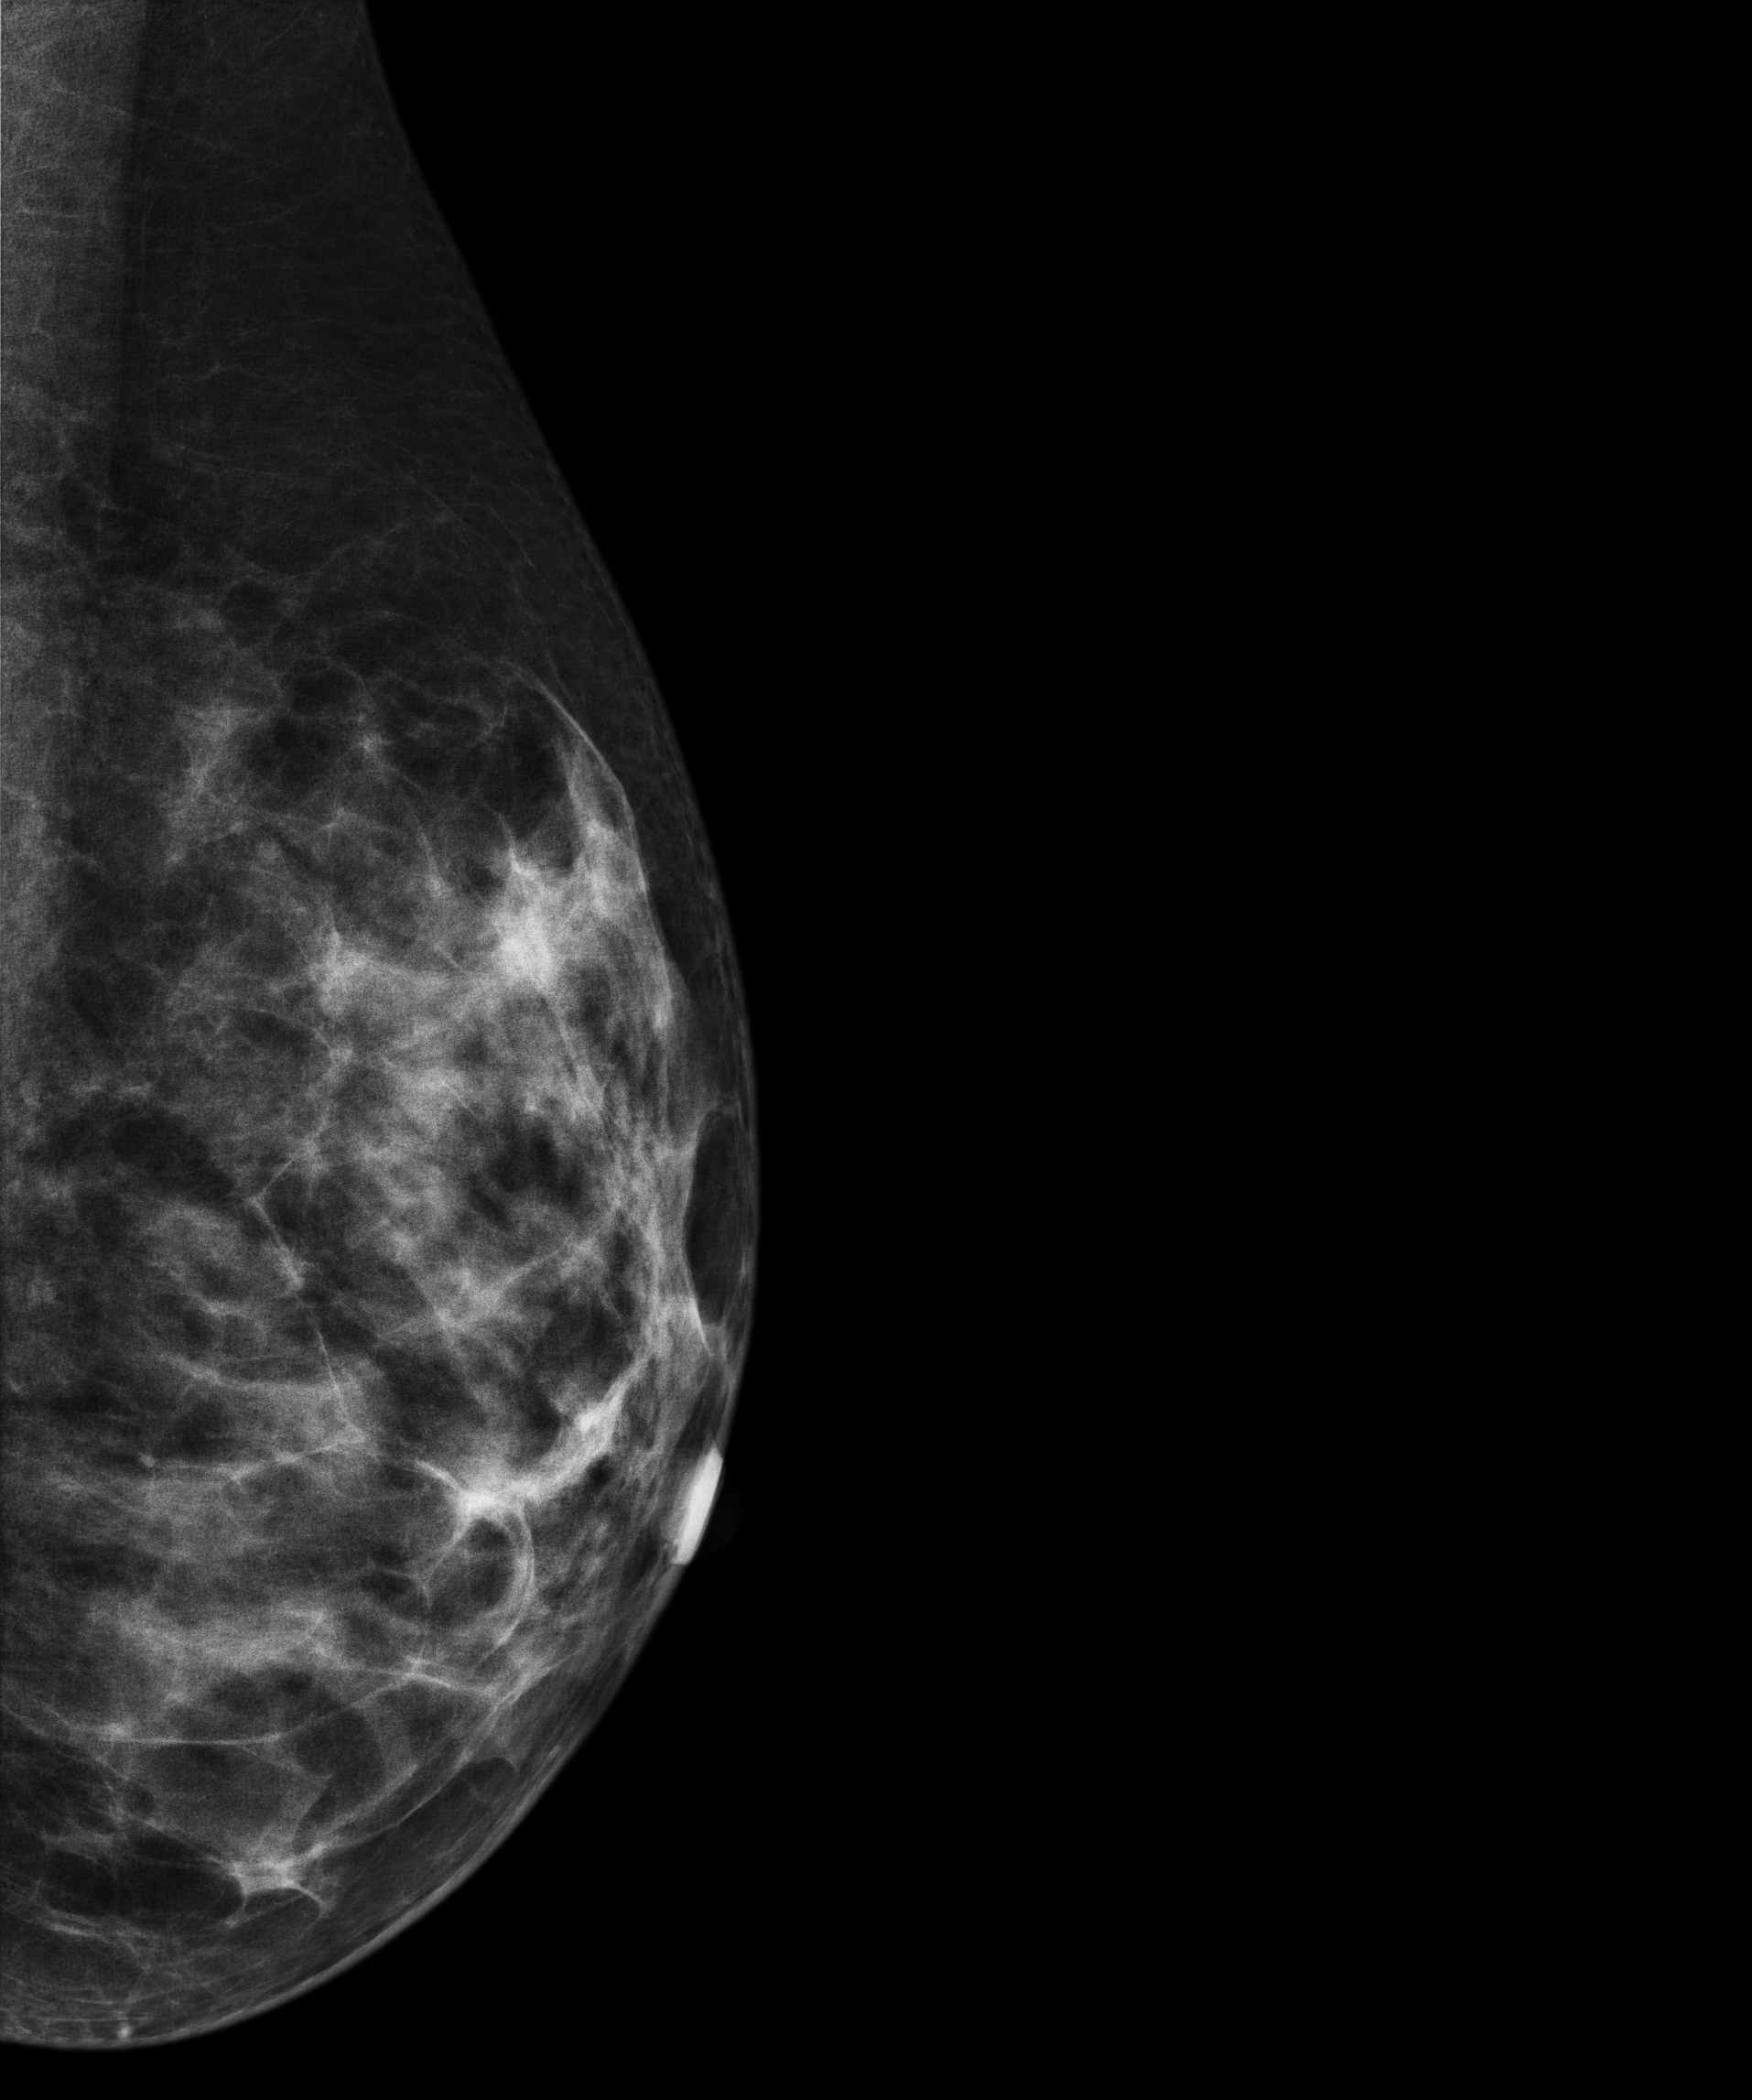
Mammogram, left breast, MLO view. 39-year-old patient.
Contralateral breast — no documented abnormality on this side.